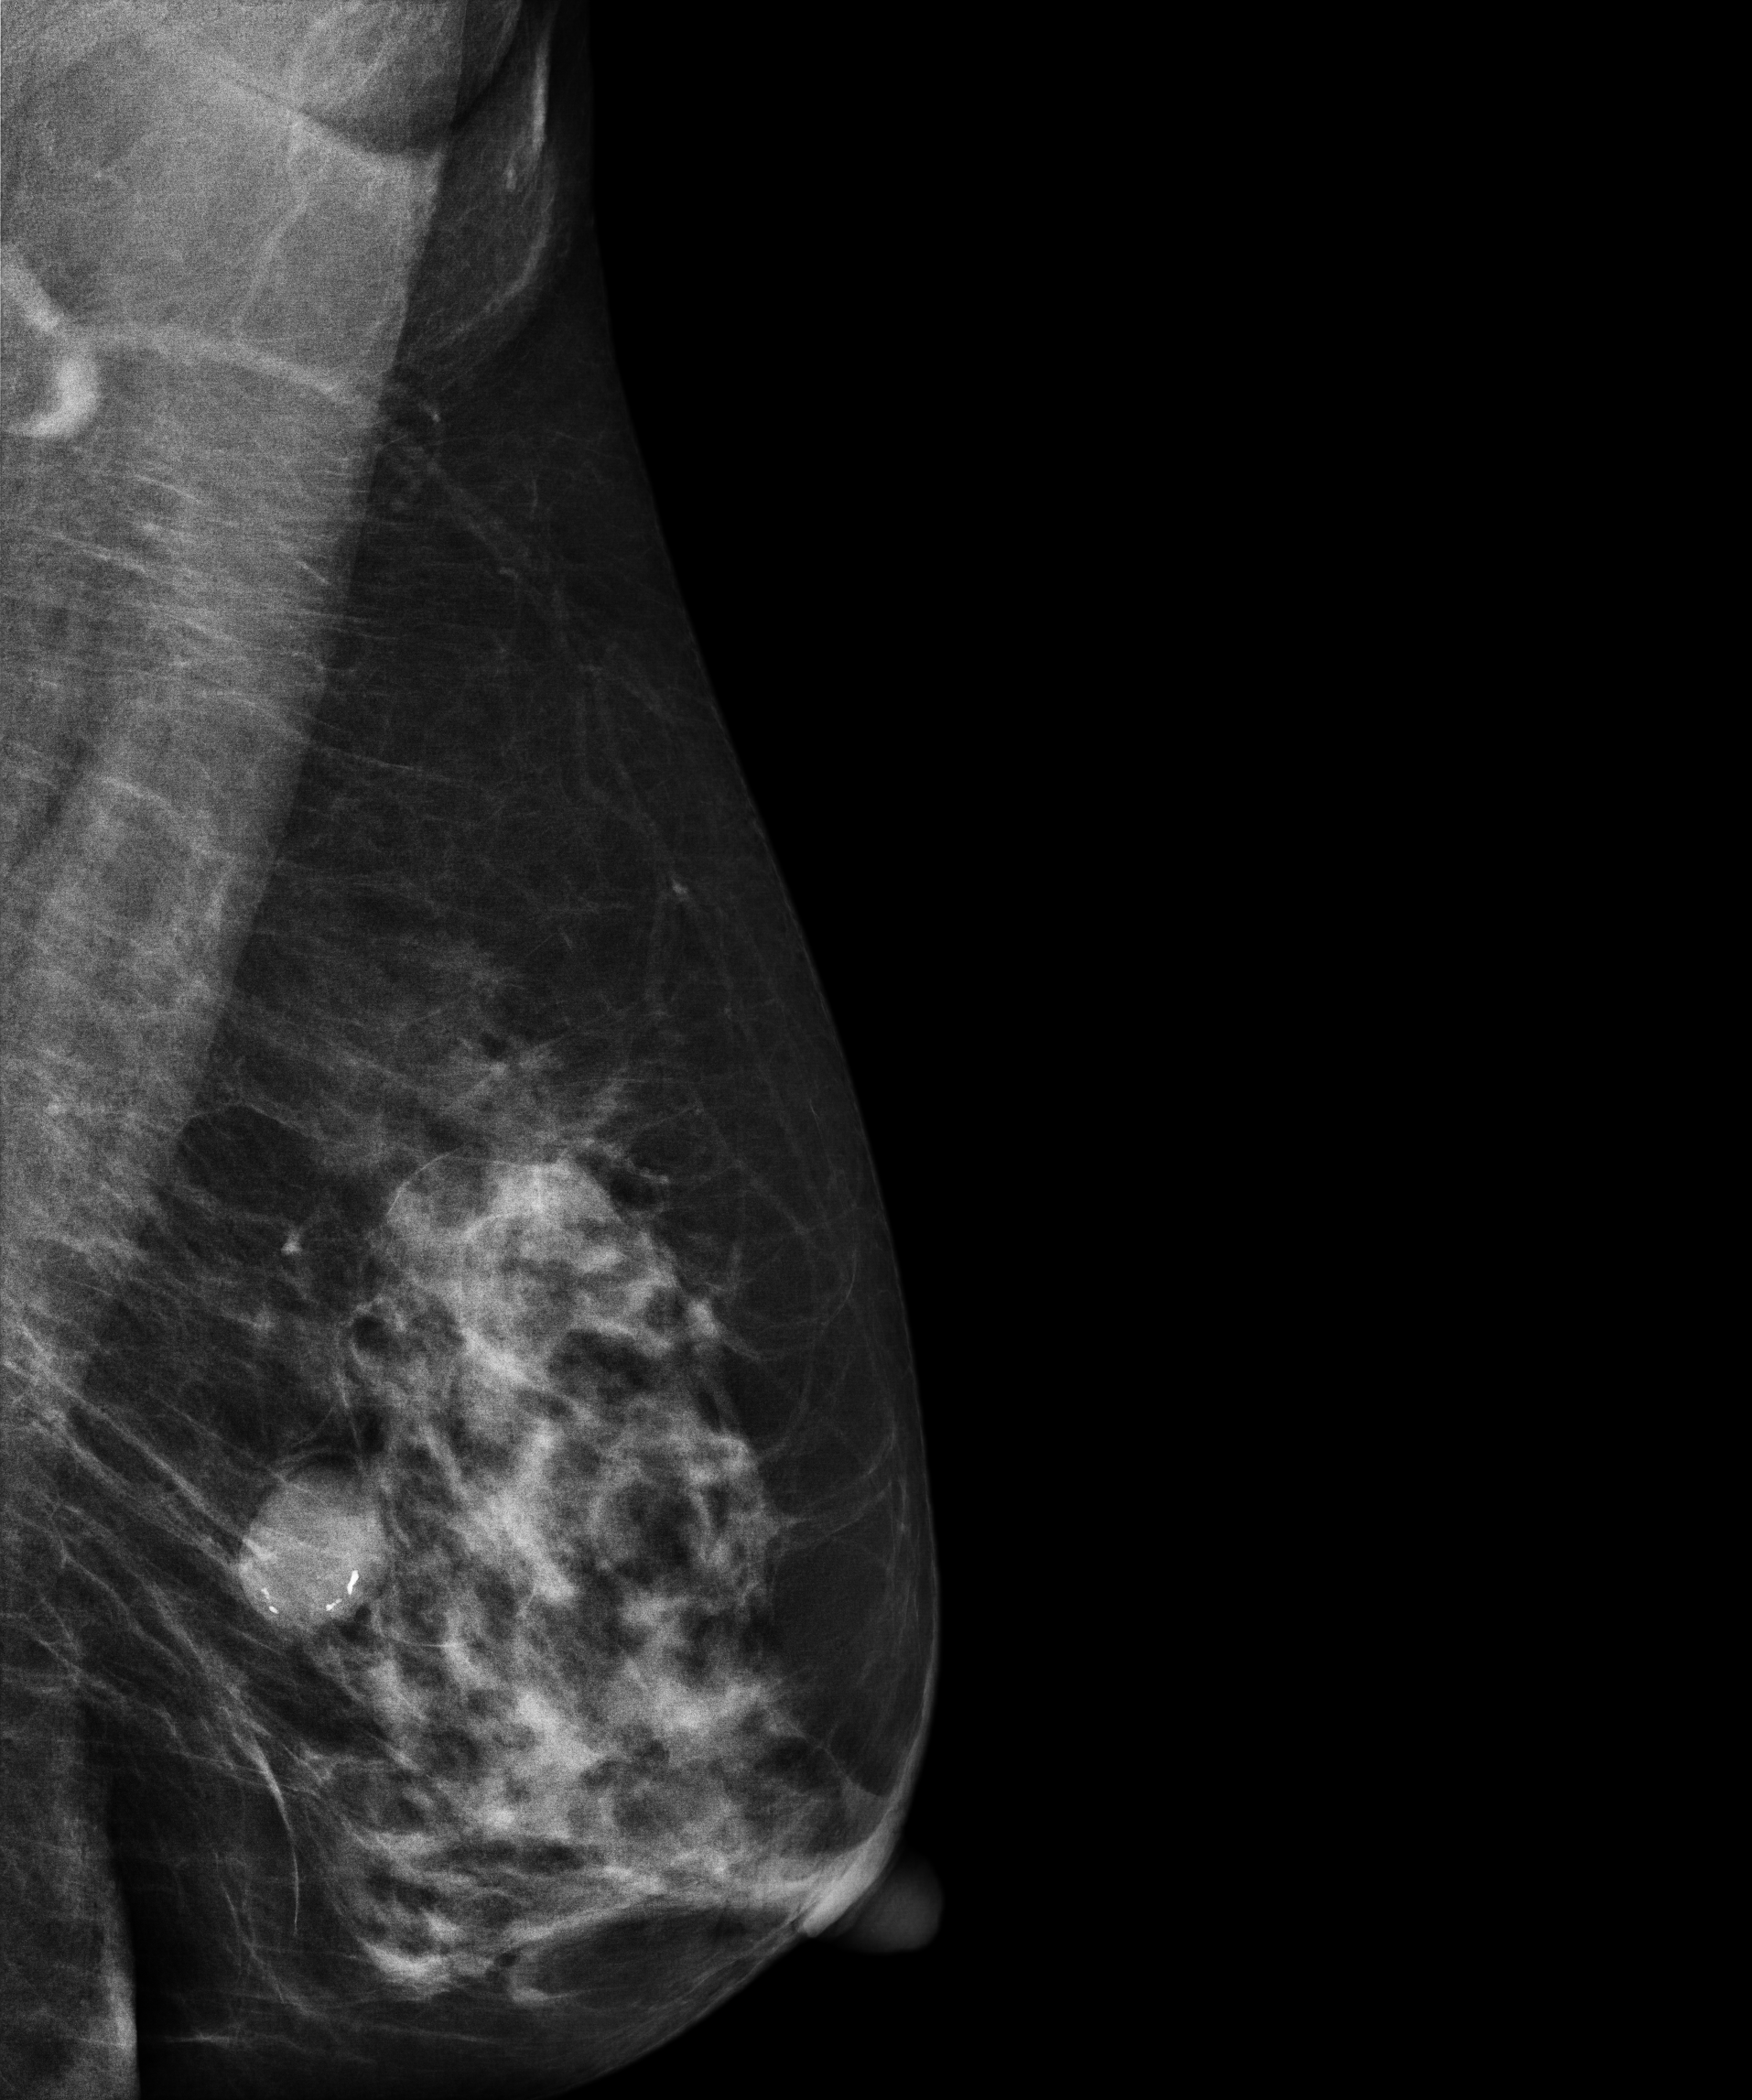
Mammogram — left MLO. Patient age 54.
Contralateral breast — no documented abnormality on this side.